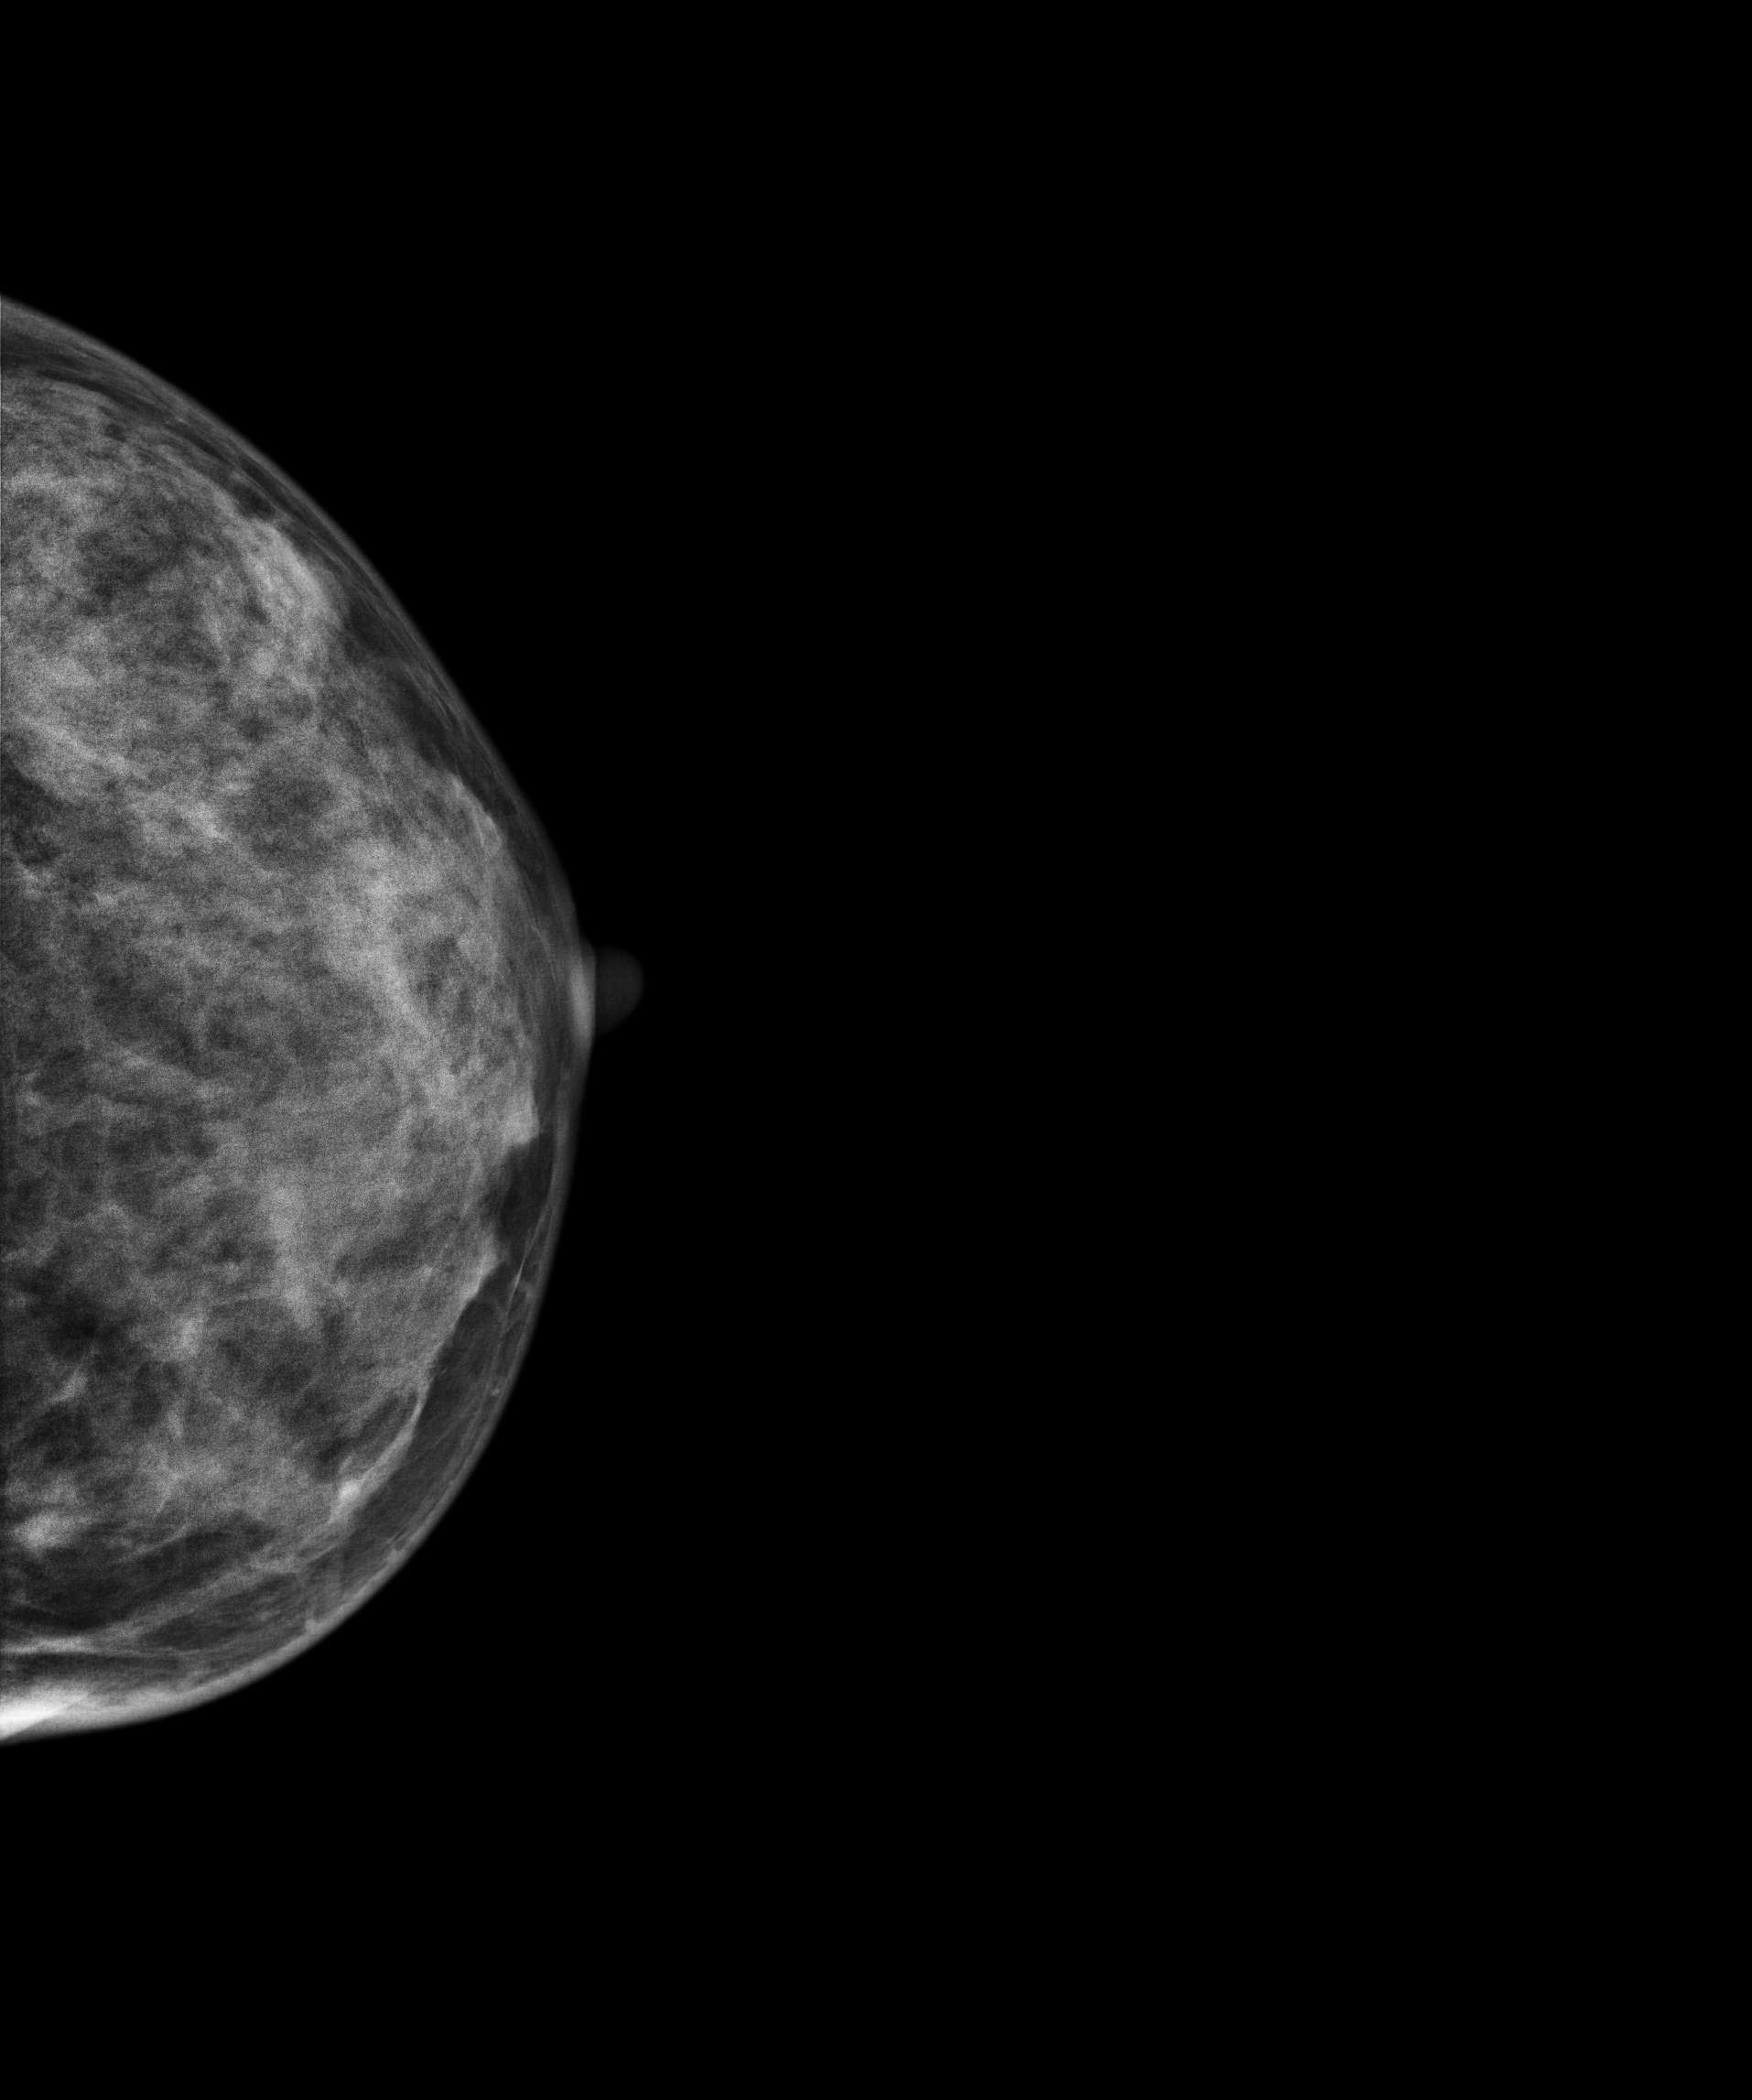
CC mammogram of the left breast. 35 y/o patient.
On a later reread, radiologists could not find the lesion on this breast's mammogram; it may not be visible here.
This breast has a mass, histologically confirmed benign.